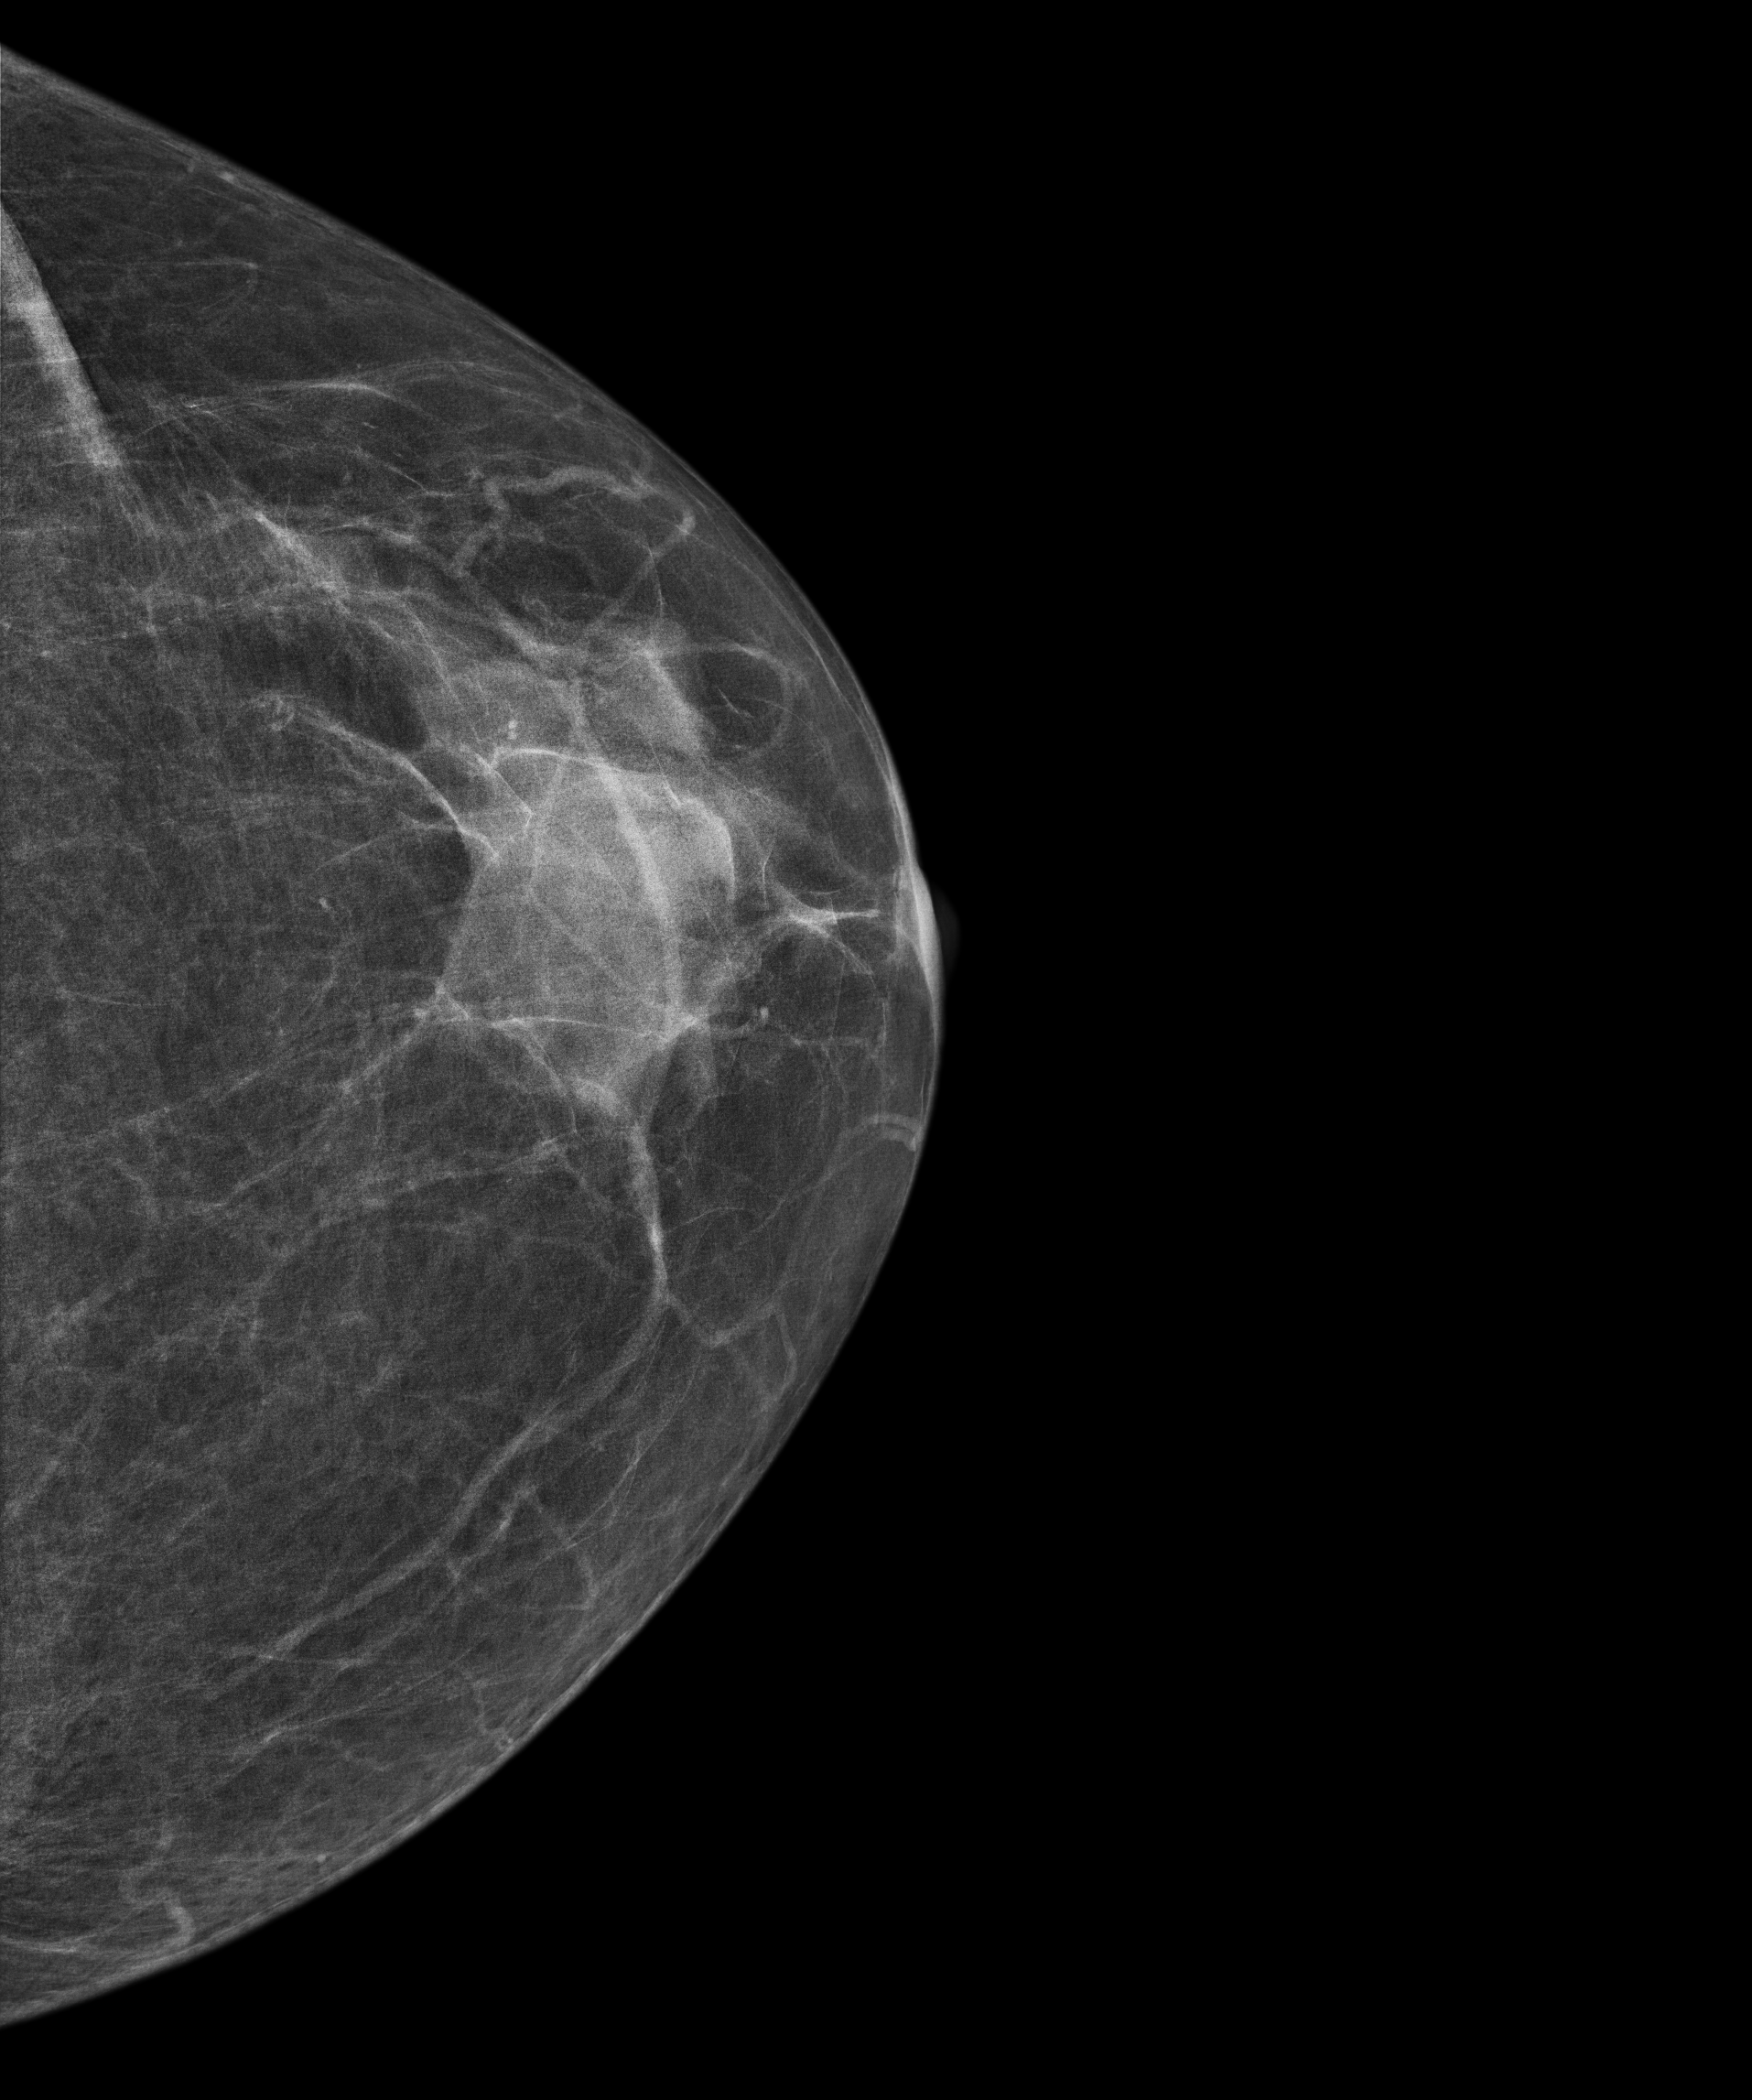
Digital mammography. Left breast, cranio-caudal projection. Patient age 72.
Contralateral breast — no documented abnormality on this side.